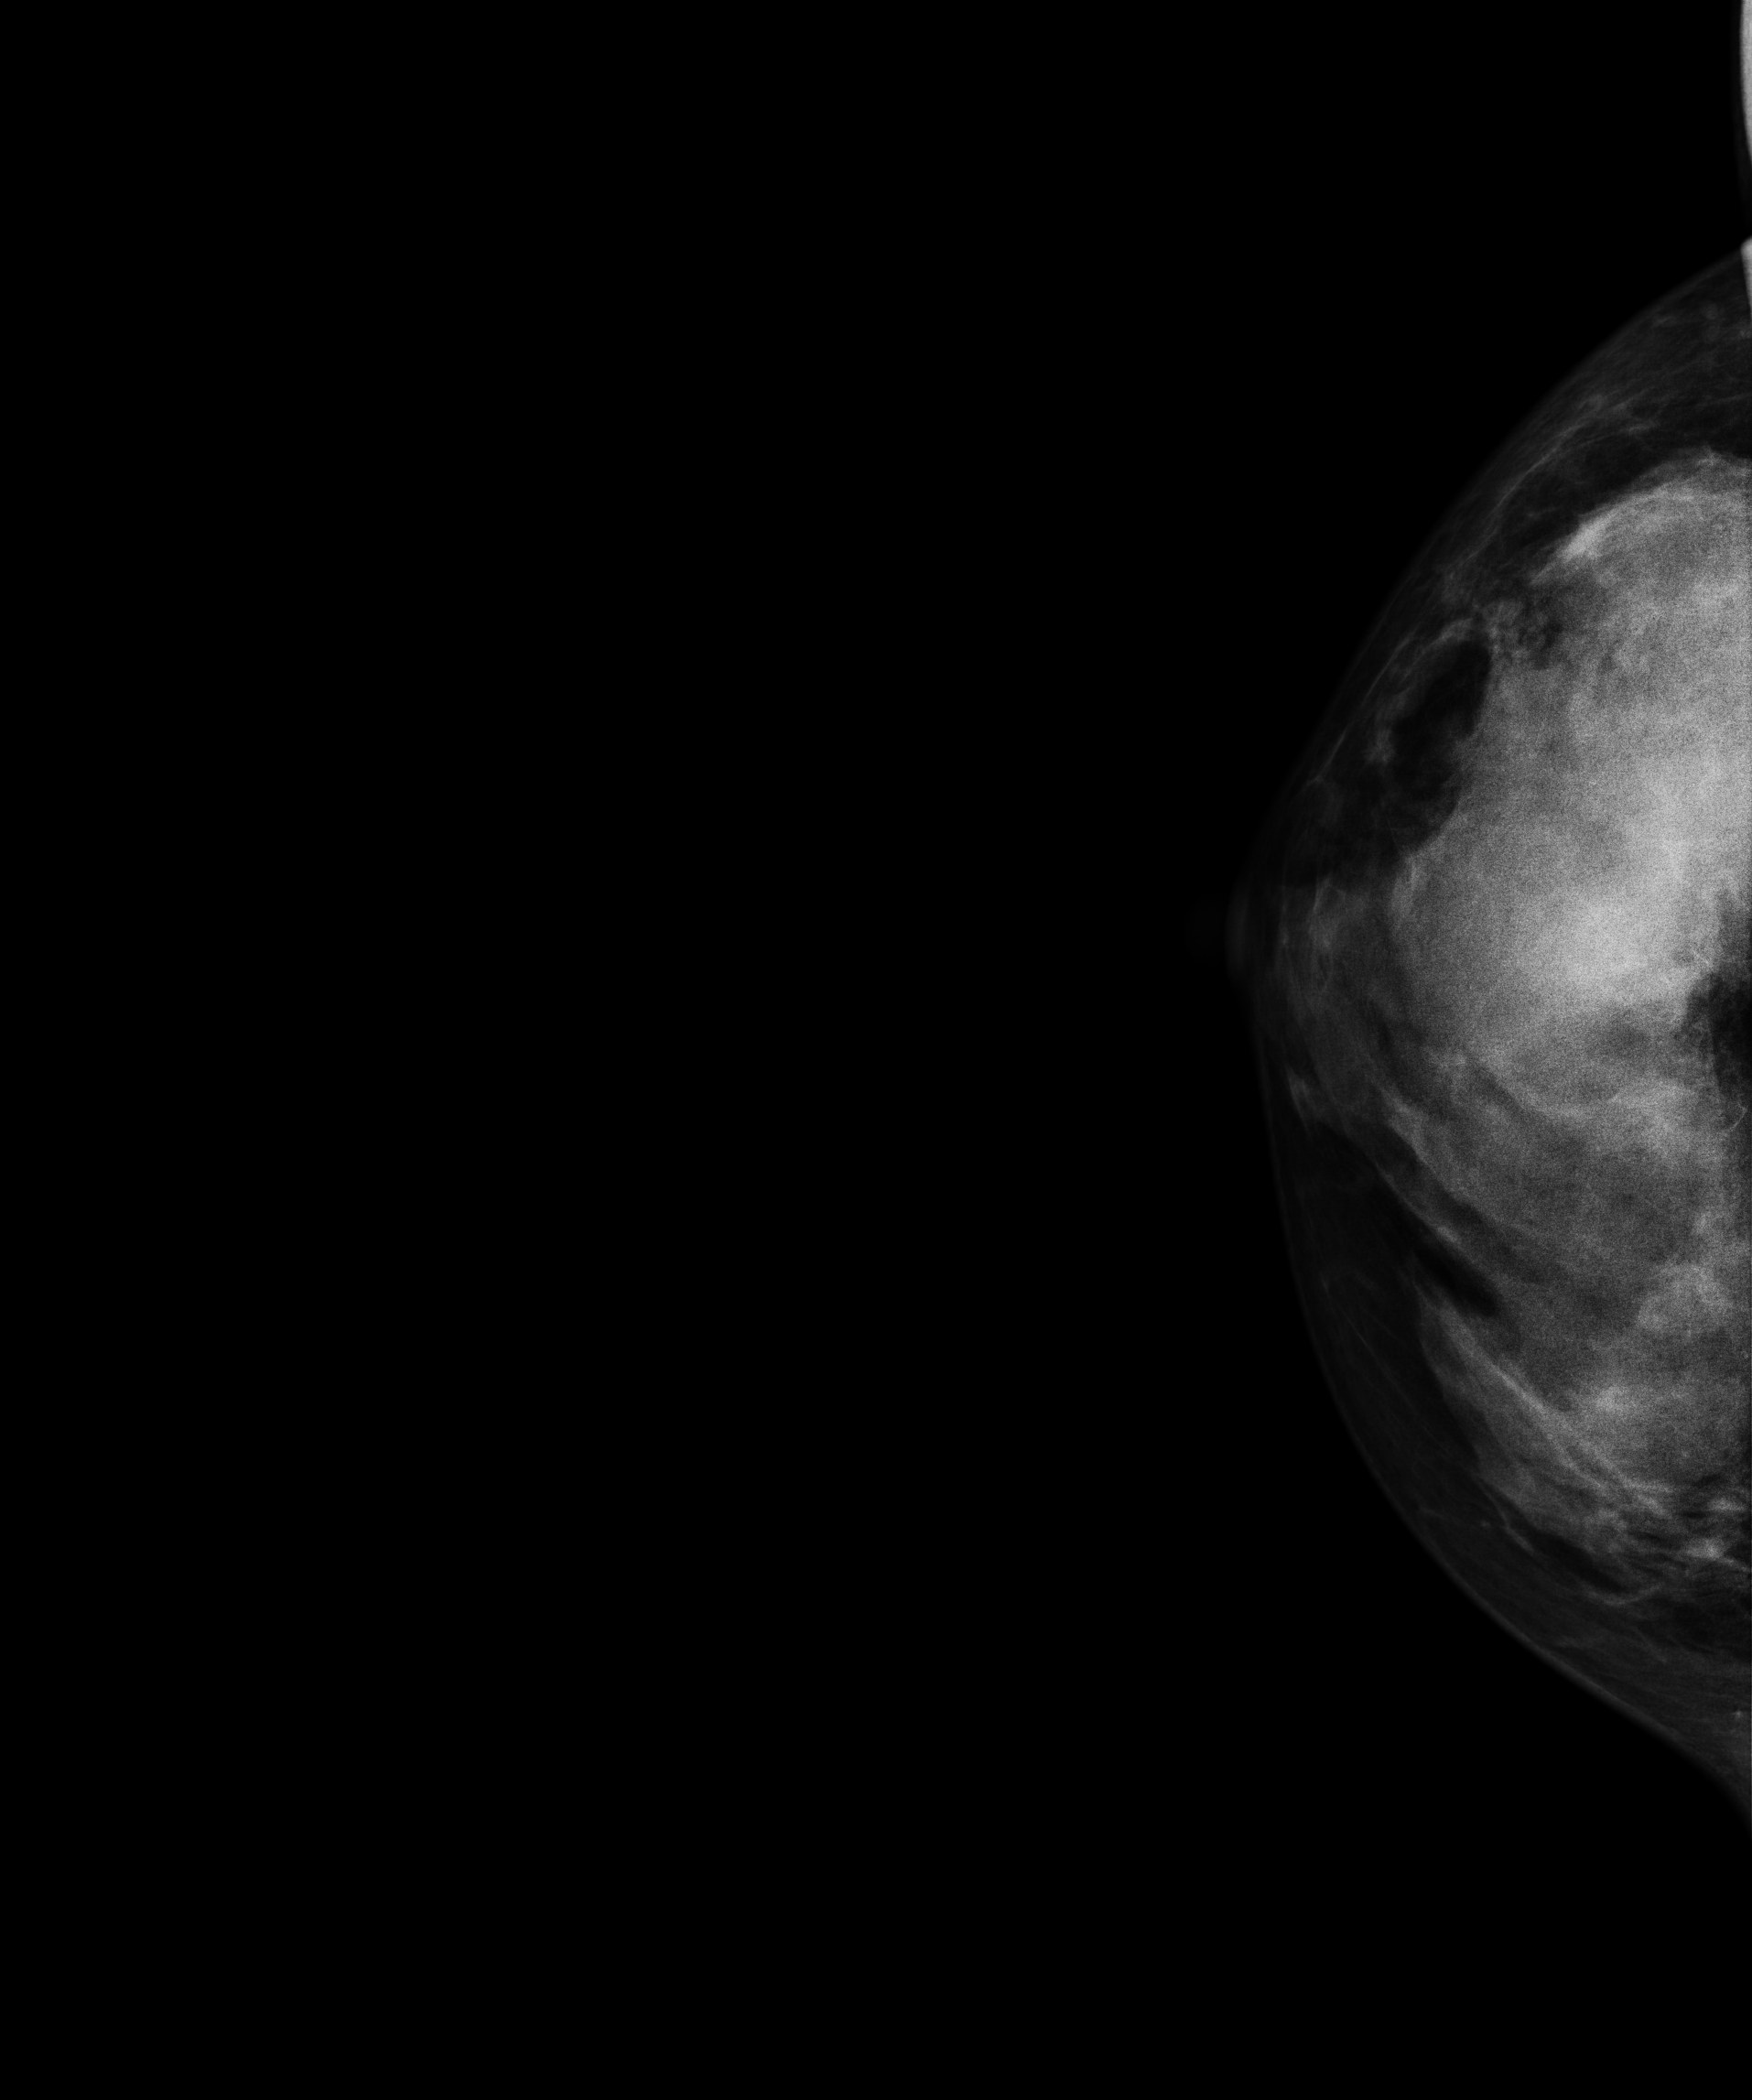
Right-breast mammogram, CC. 43 y/o patient.
This breast has a mass, biopsy-proven malignant. Molecular subtype: triple-negative.